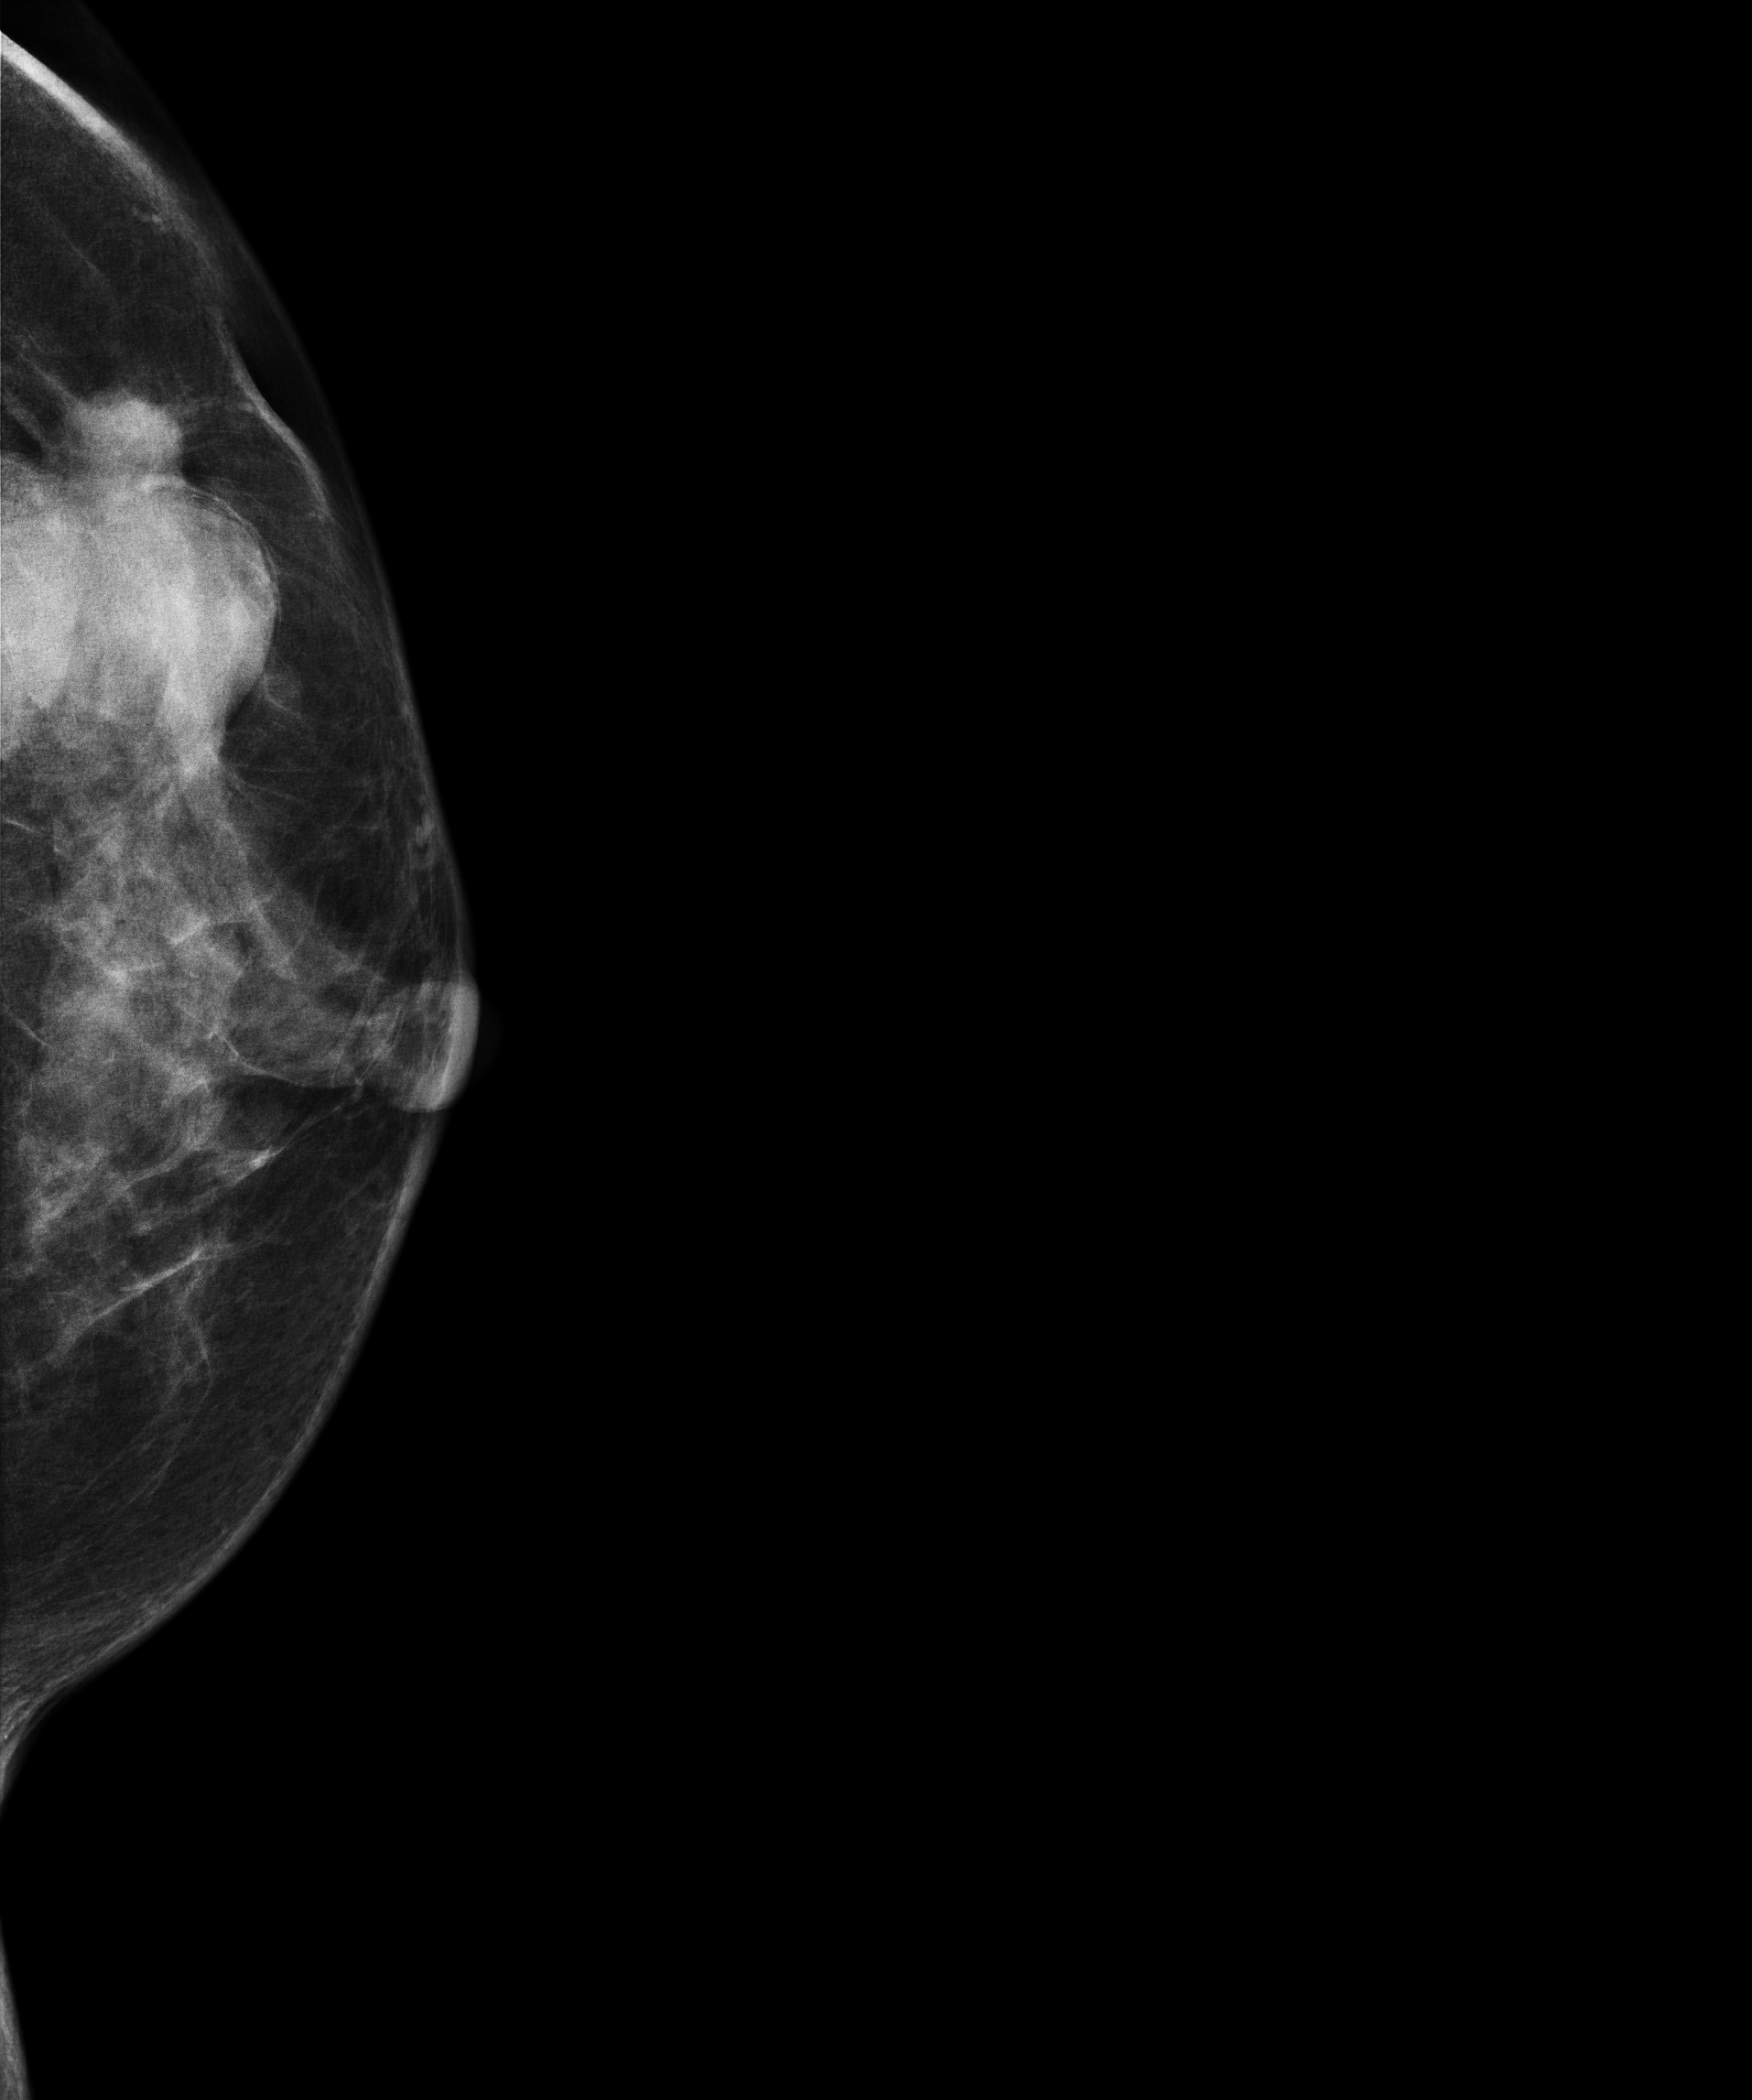
Cranio-caudal mammogram of the left breast. 51-year-old patient.
This breast has a mass, biopsy-proven malignant. Molecular subtype: luminal B.